Mammogram, right breast, MLO view. 29 y/o patient.
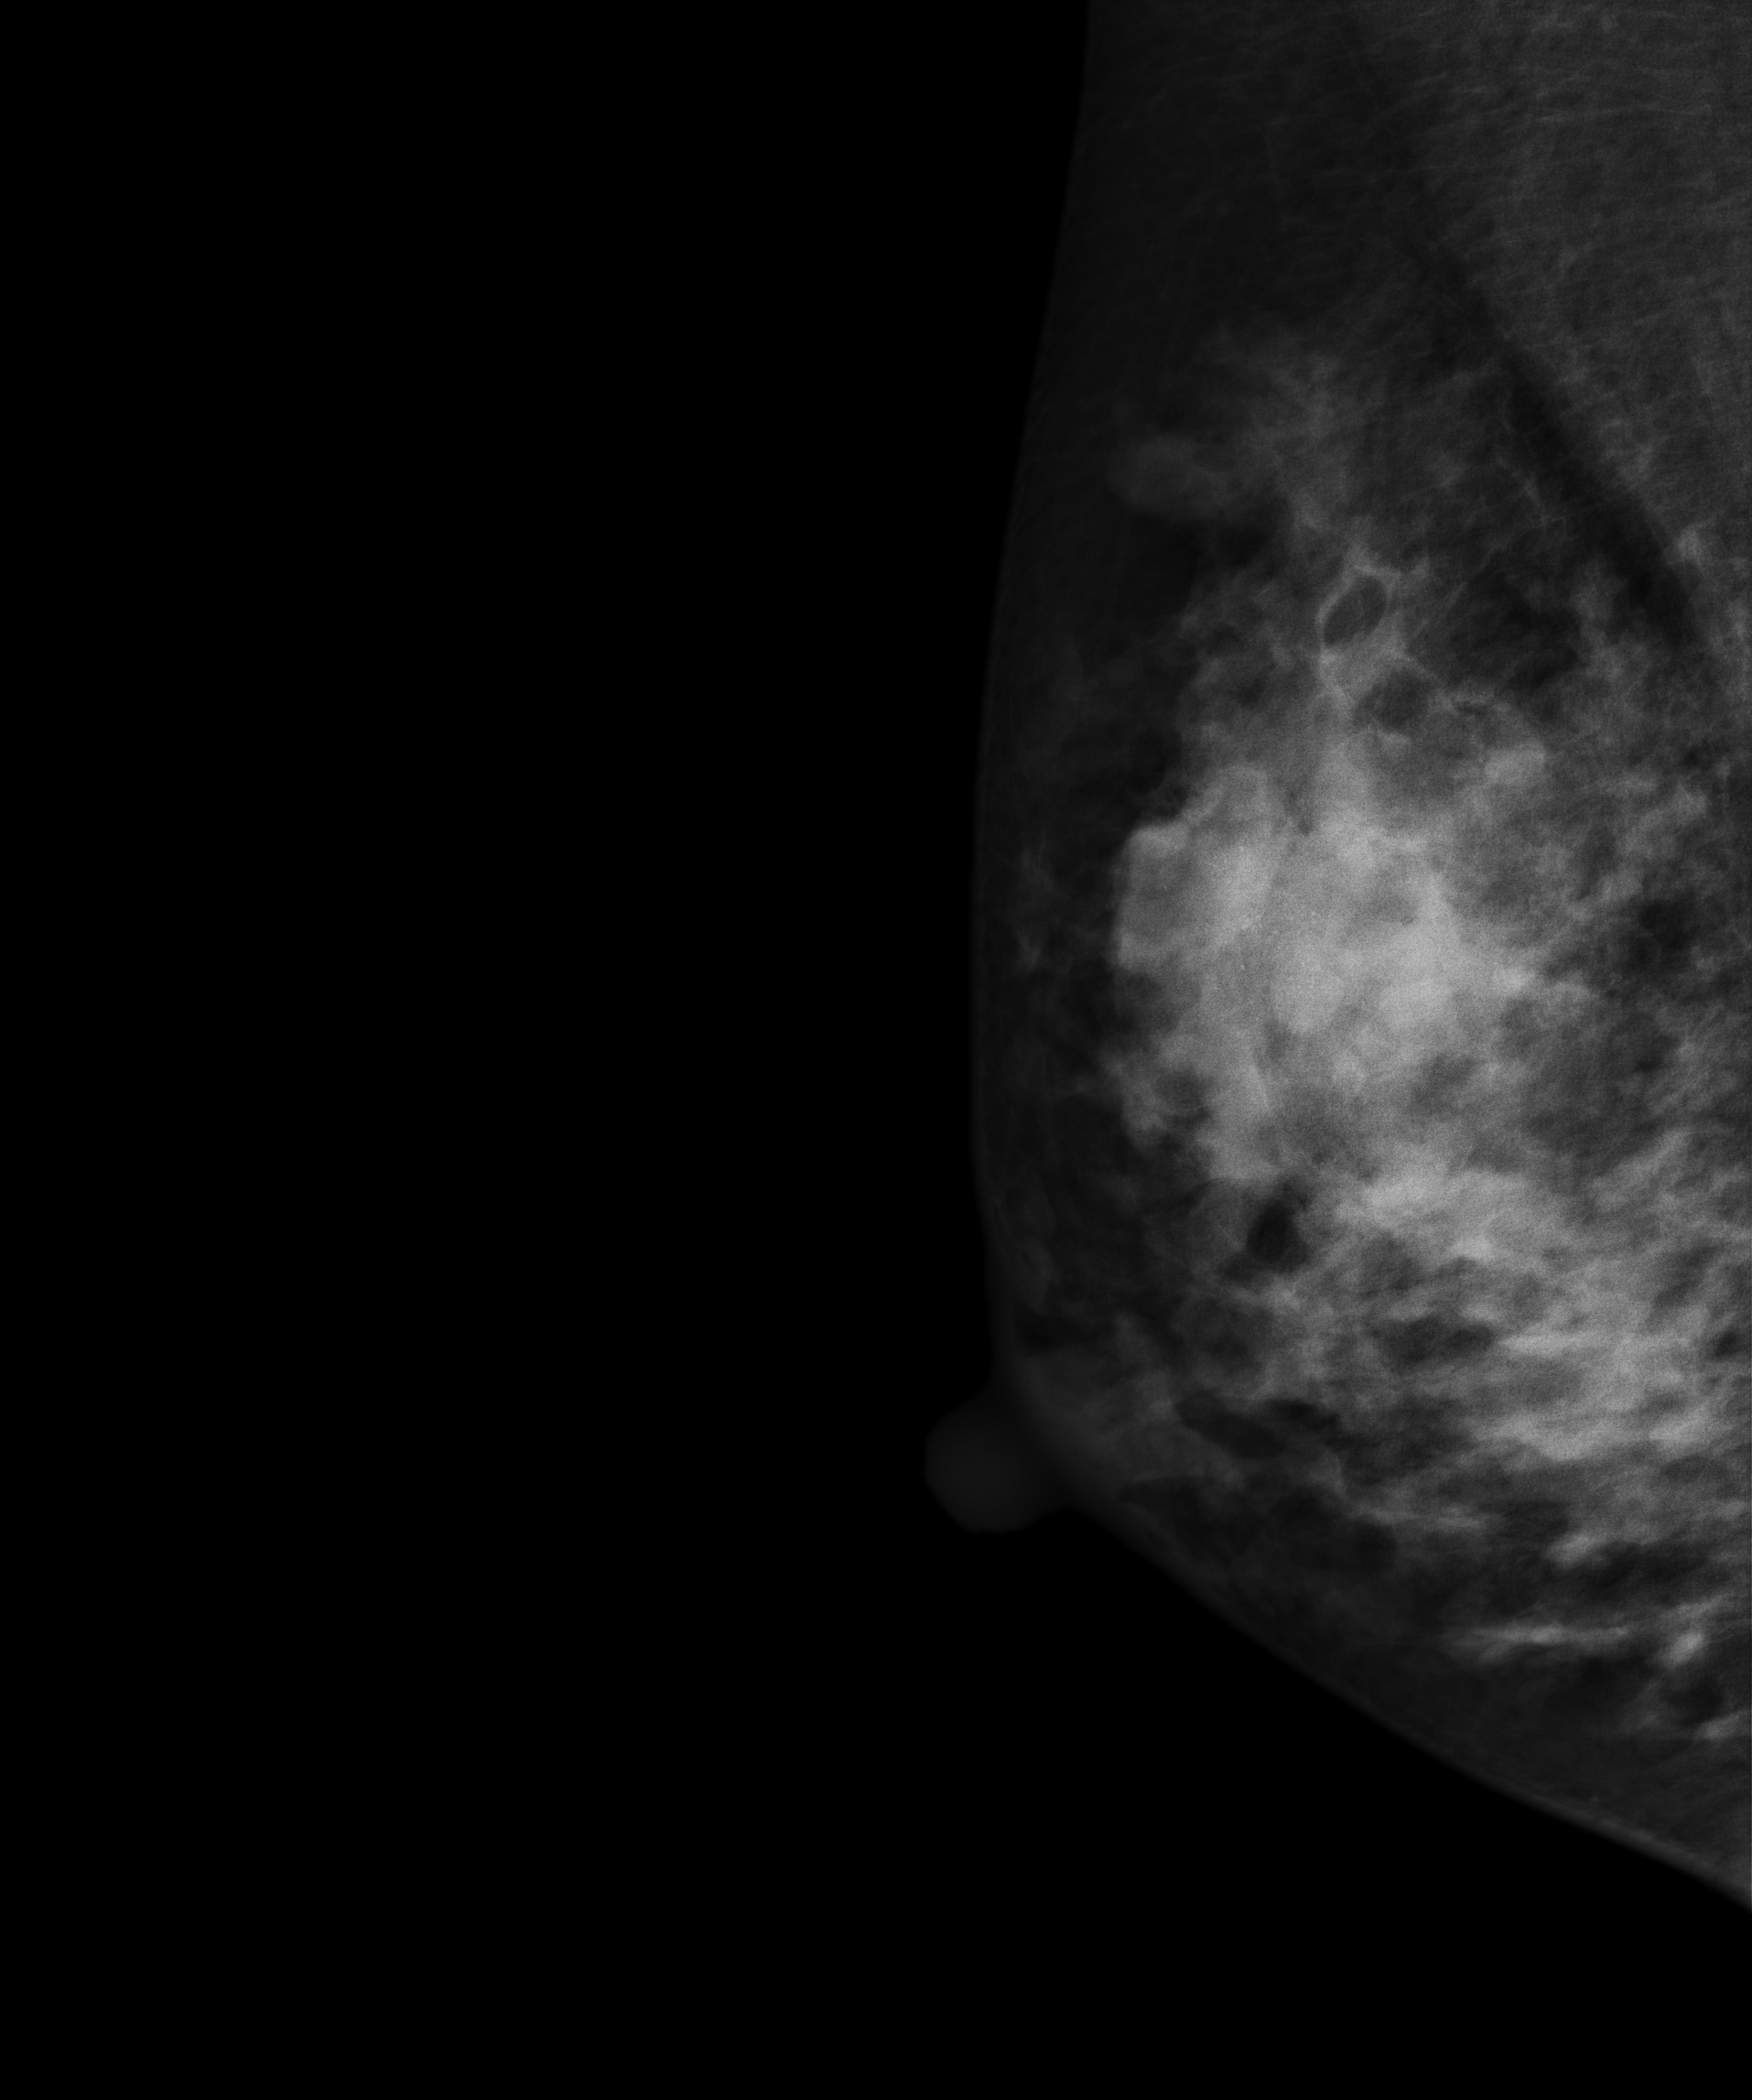
This breast has a mass and calcifications, biopsy-confirmed malignant.